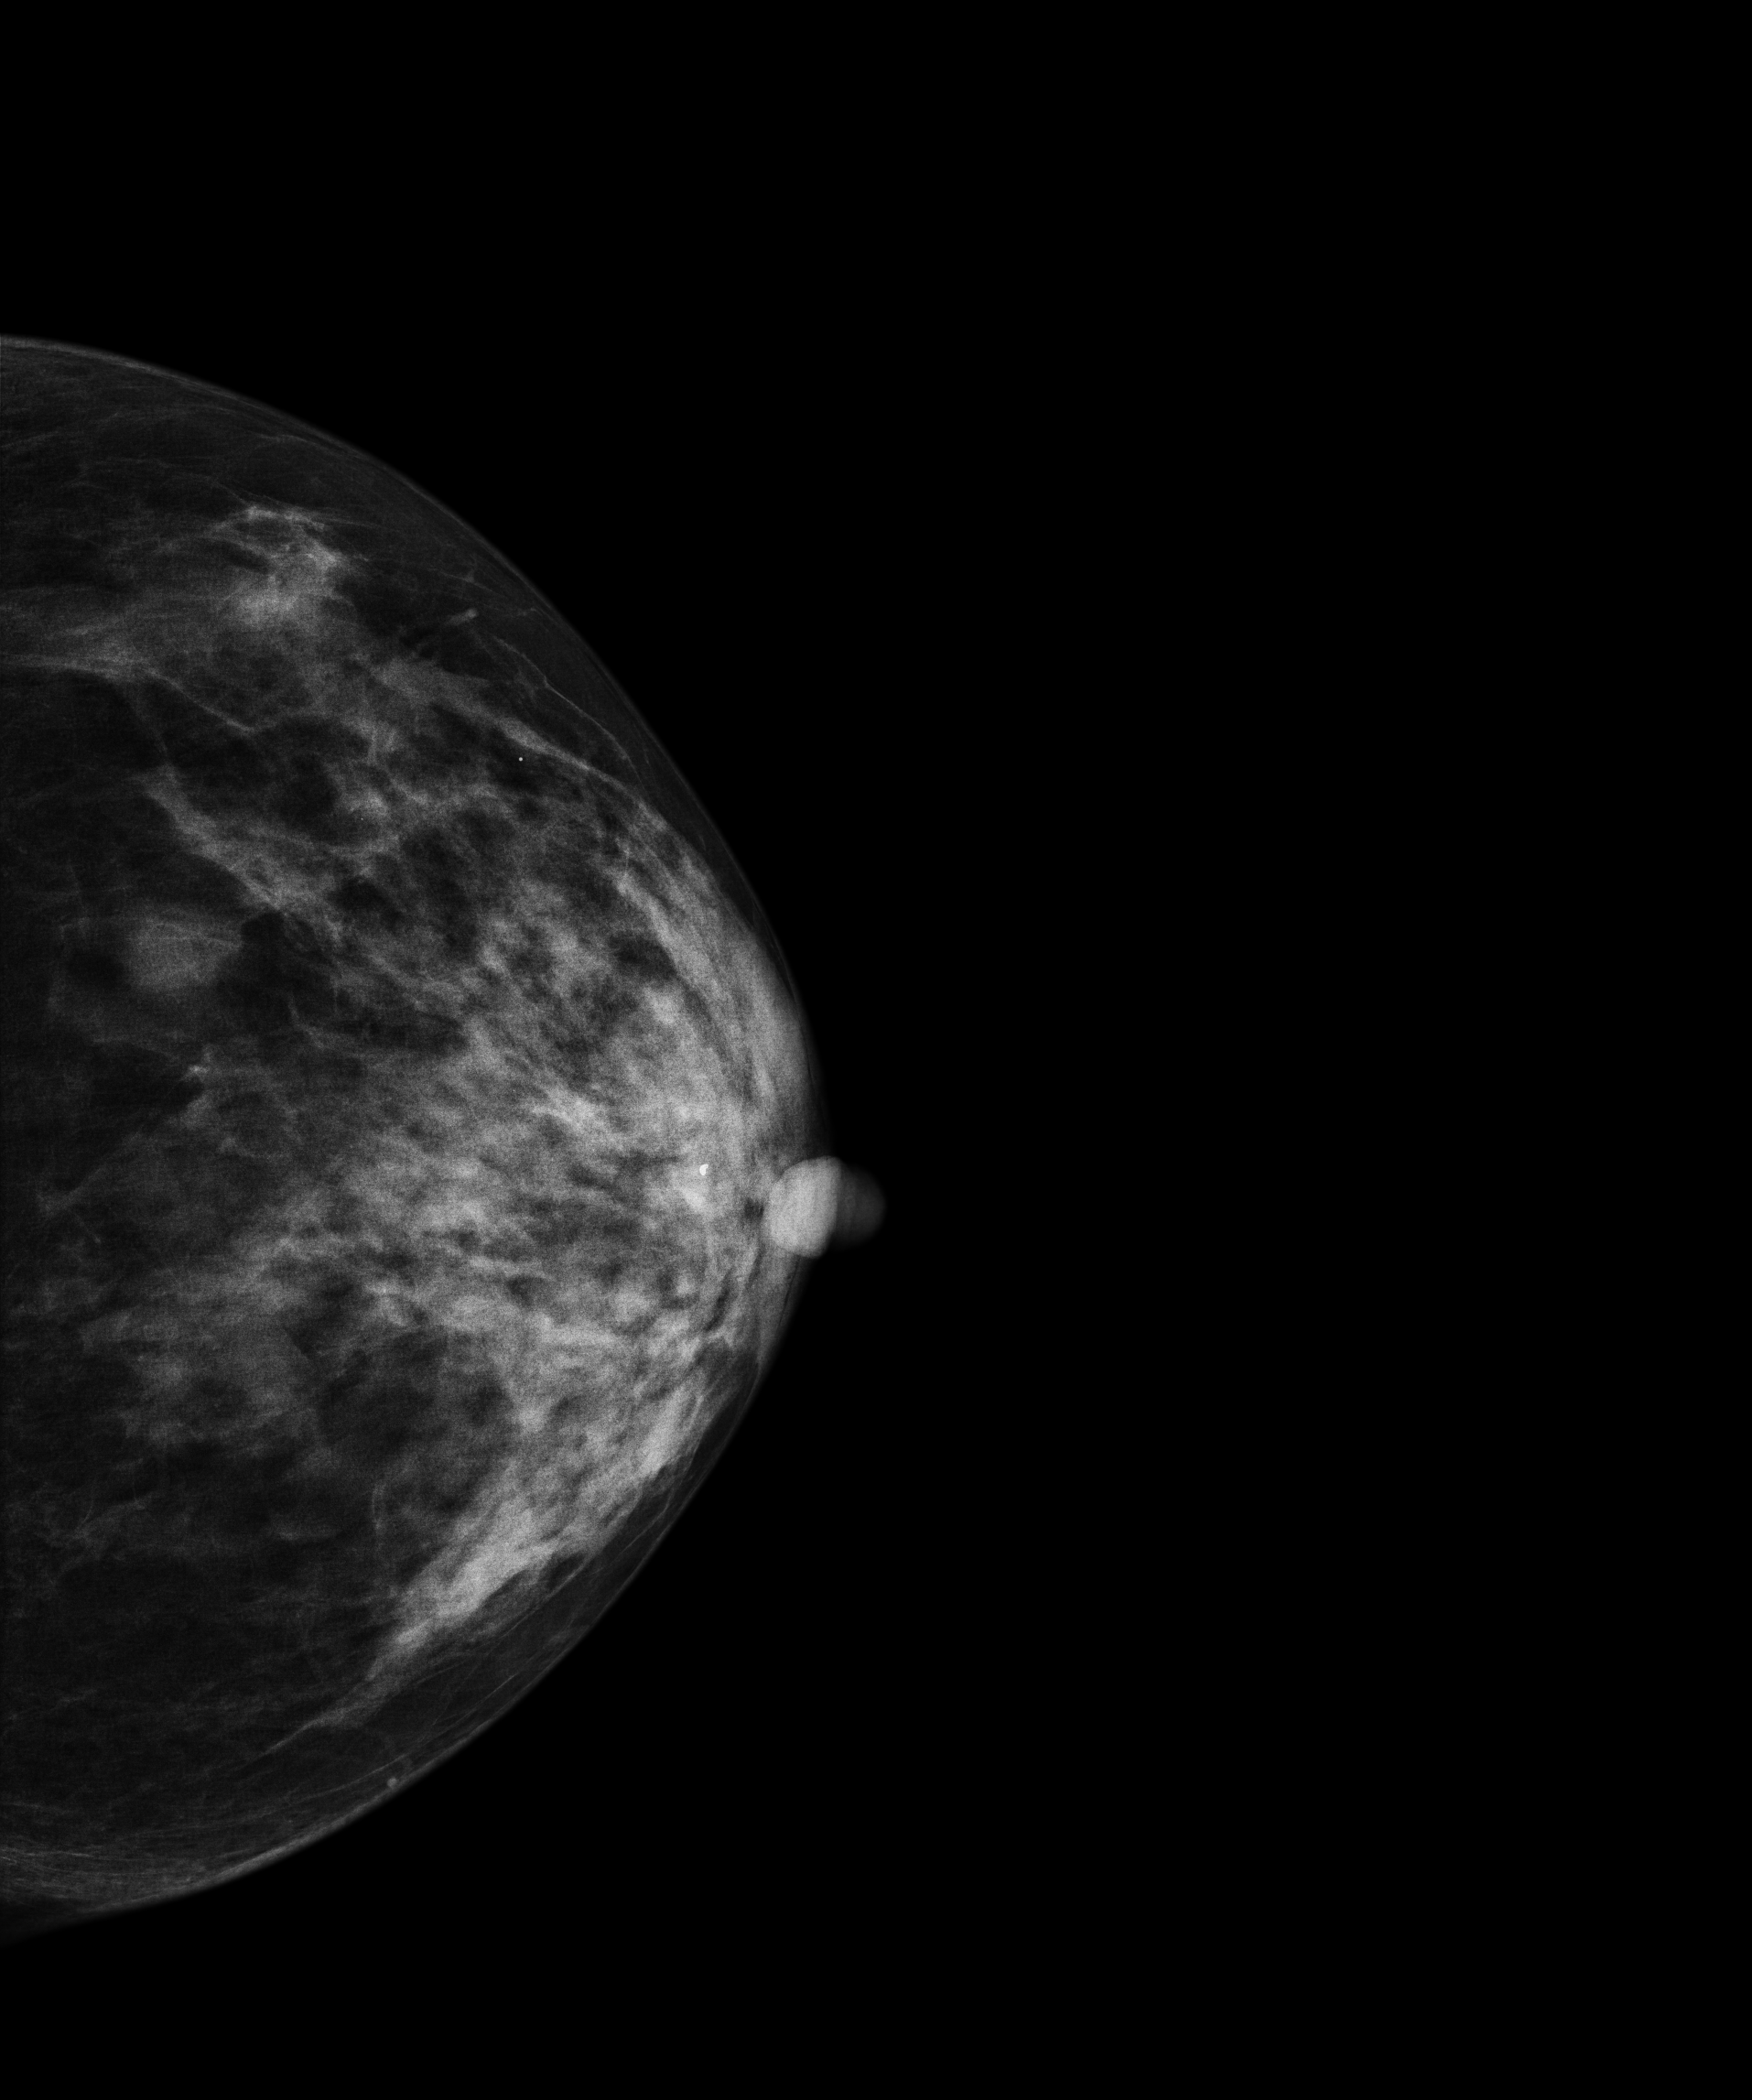
Digital mammography. Left breast, CC projection. 57-year-old patient.
Contralateral breast — no documented abnormality on this side.